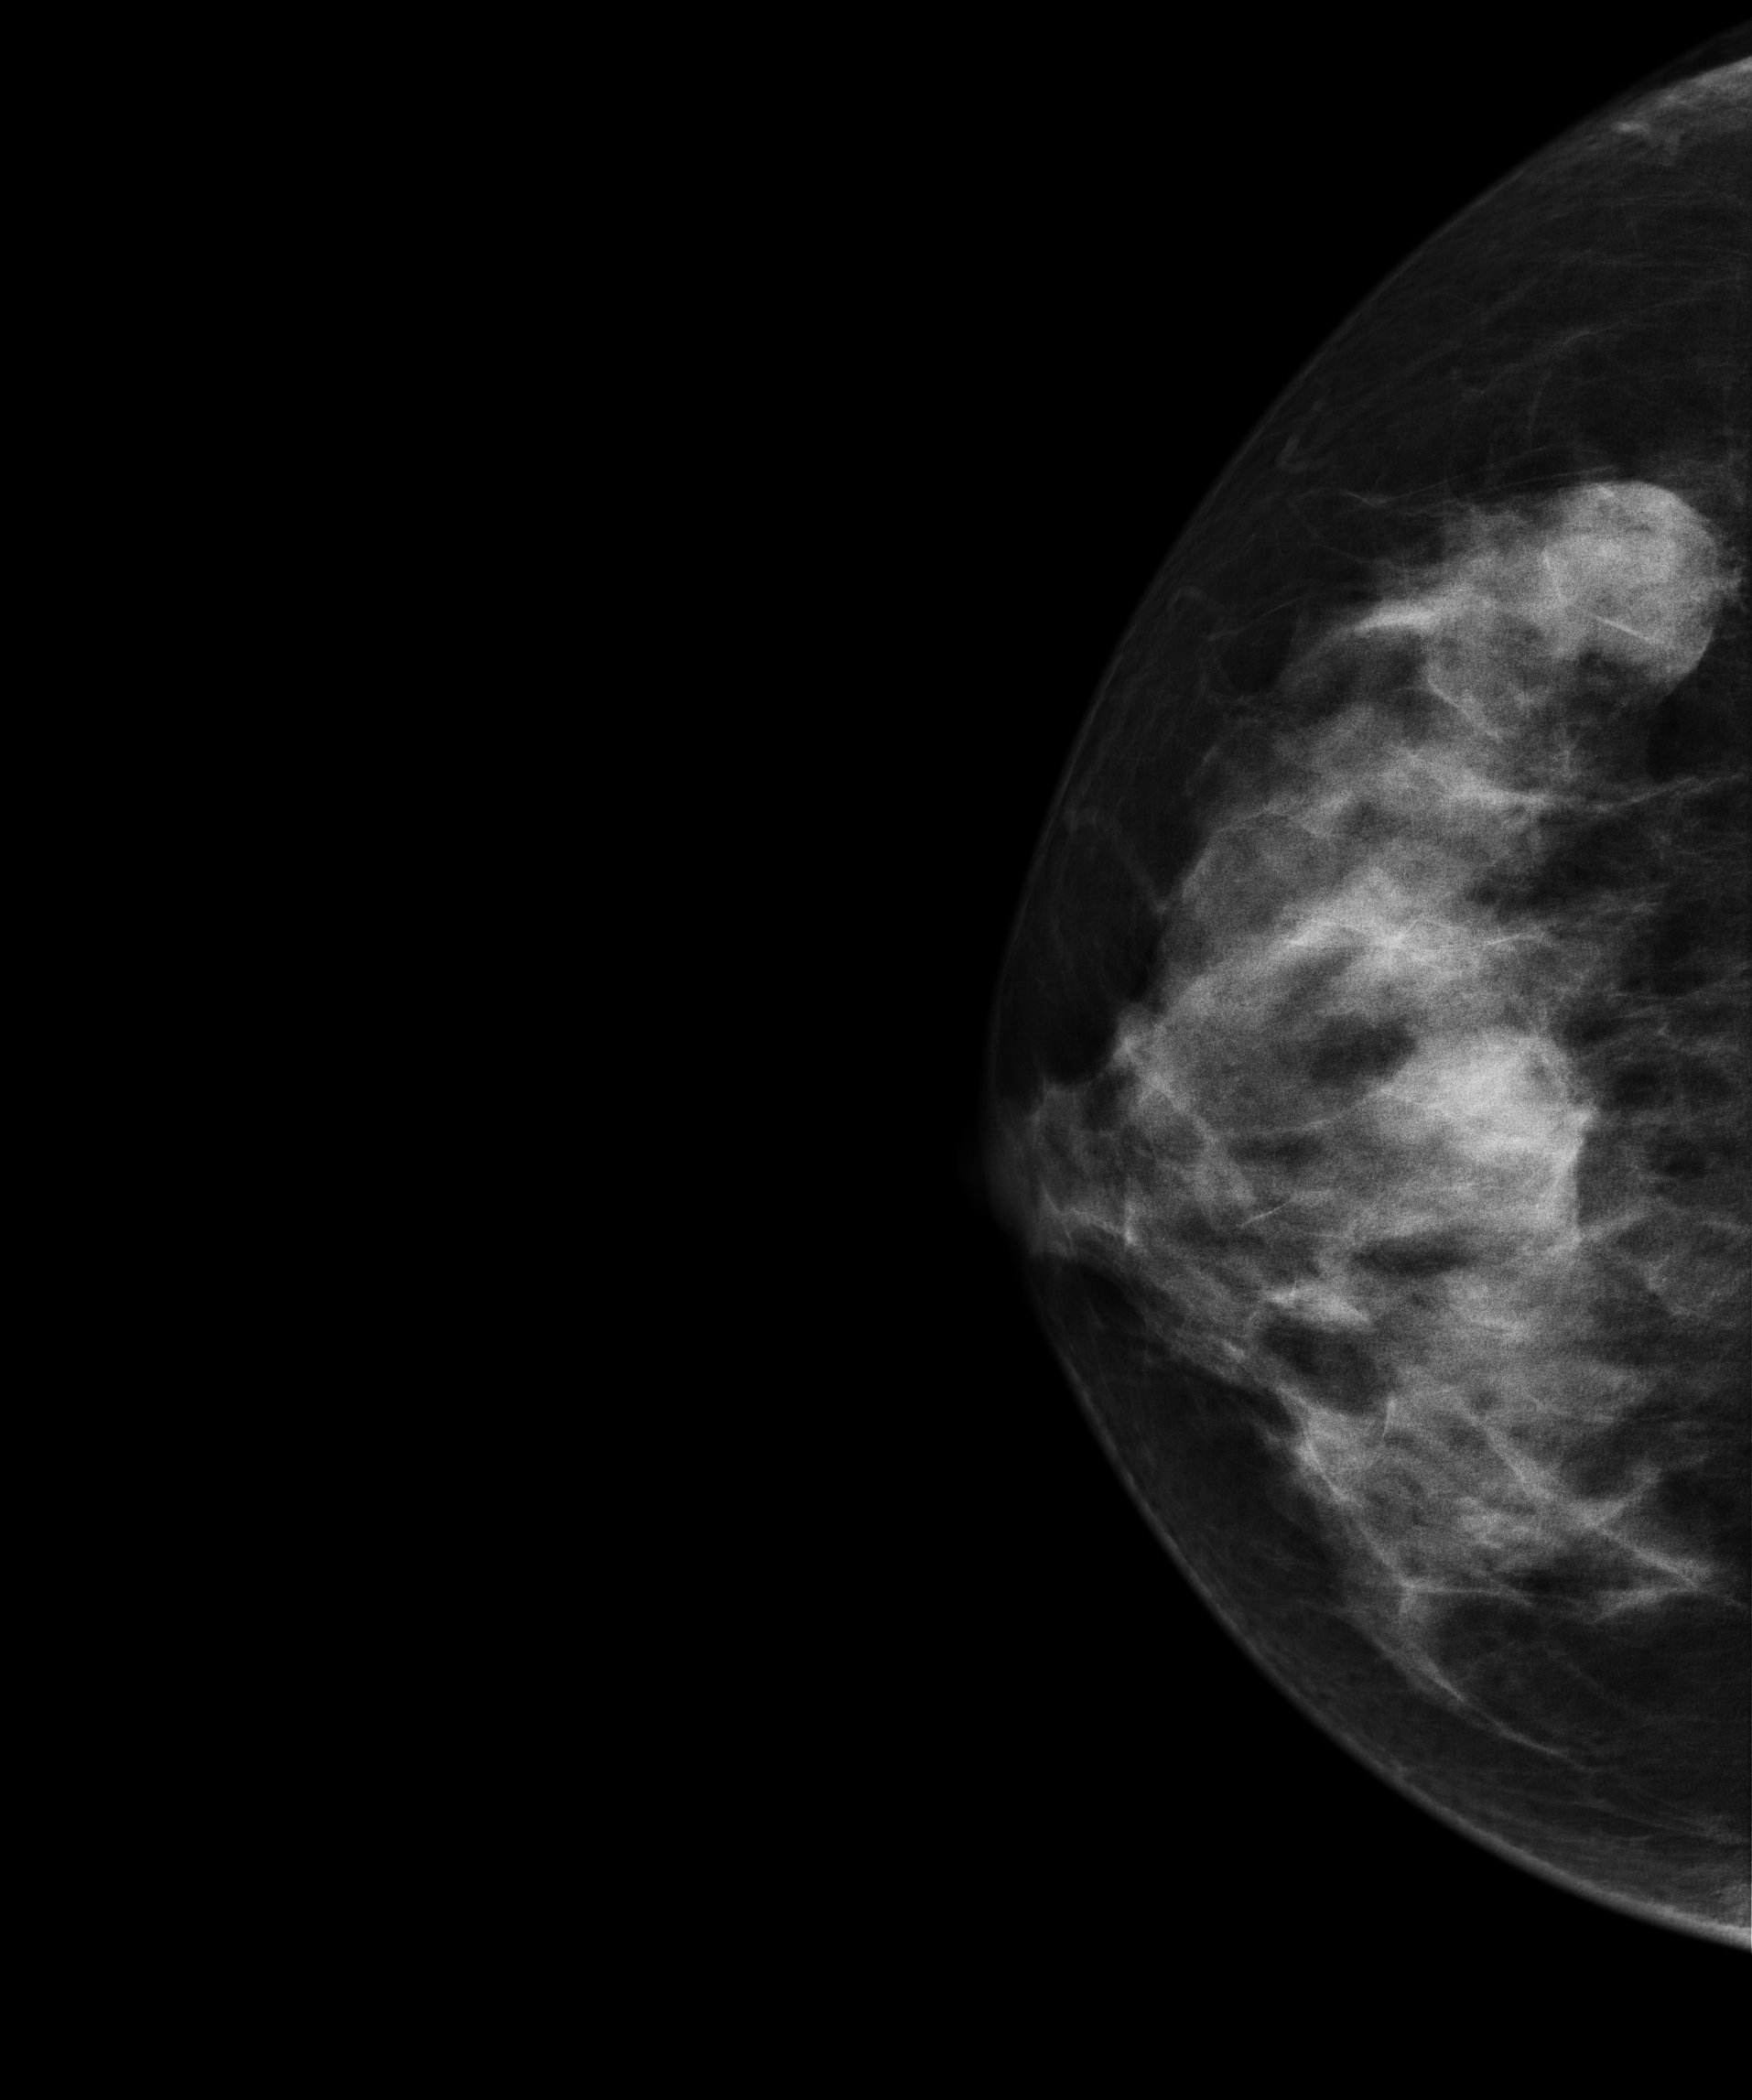
Right-breast mammogram, CC. 40-year-old patient.
This breast has a mass, pathology-confirmed malignant.